Left-breast mammogram, MLO. 53-year-old patient.
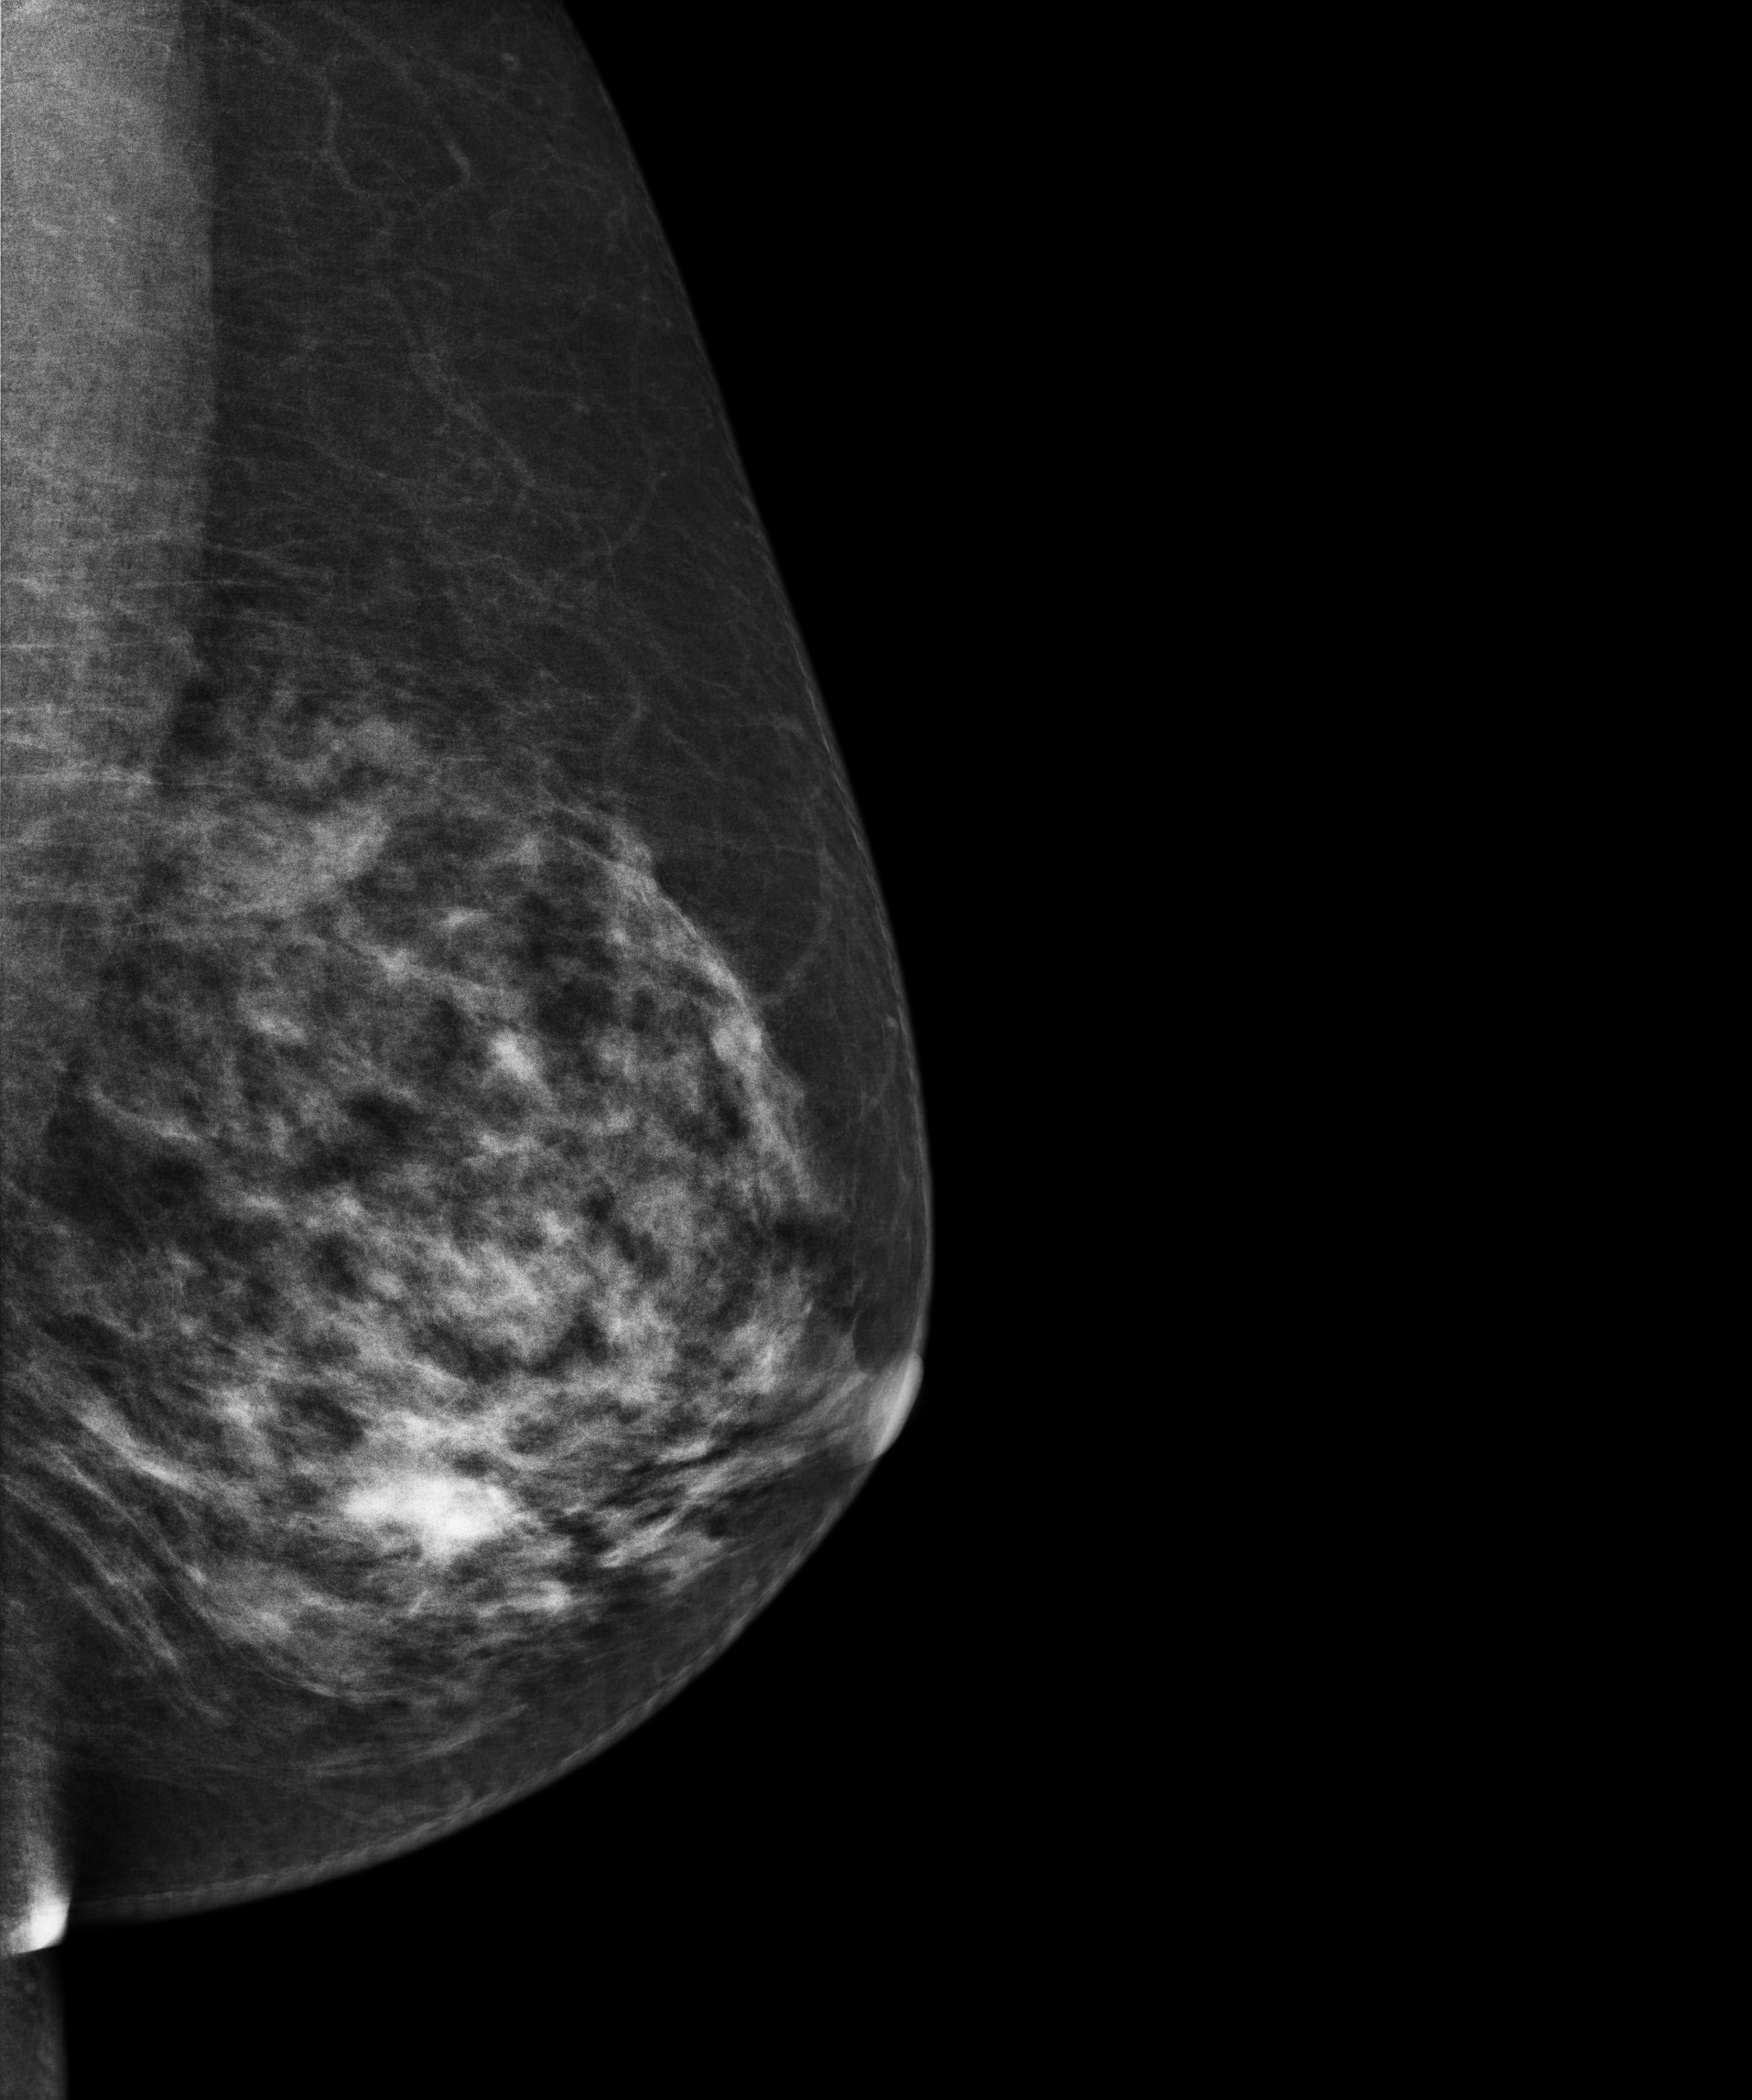
This breast has a mass, biopsy-proven malignant. Molecular subtype: luminal B.